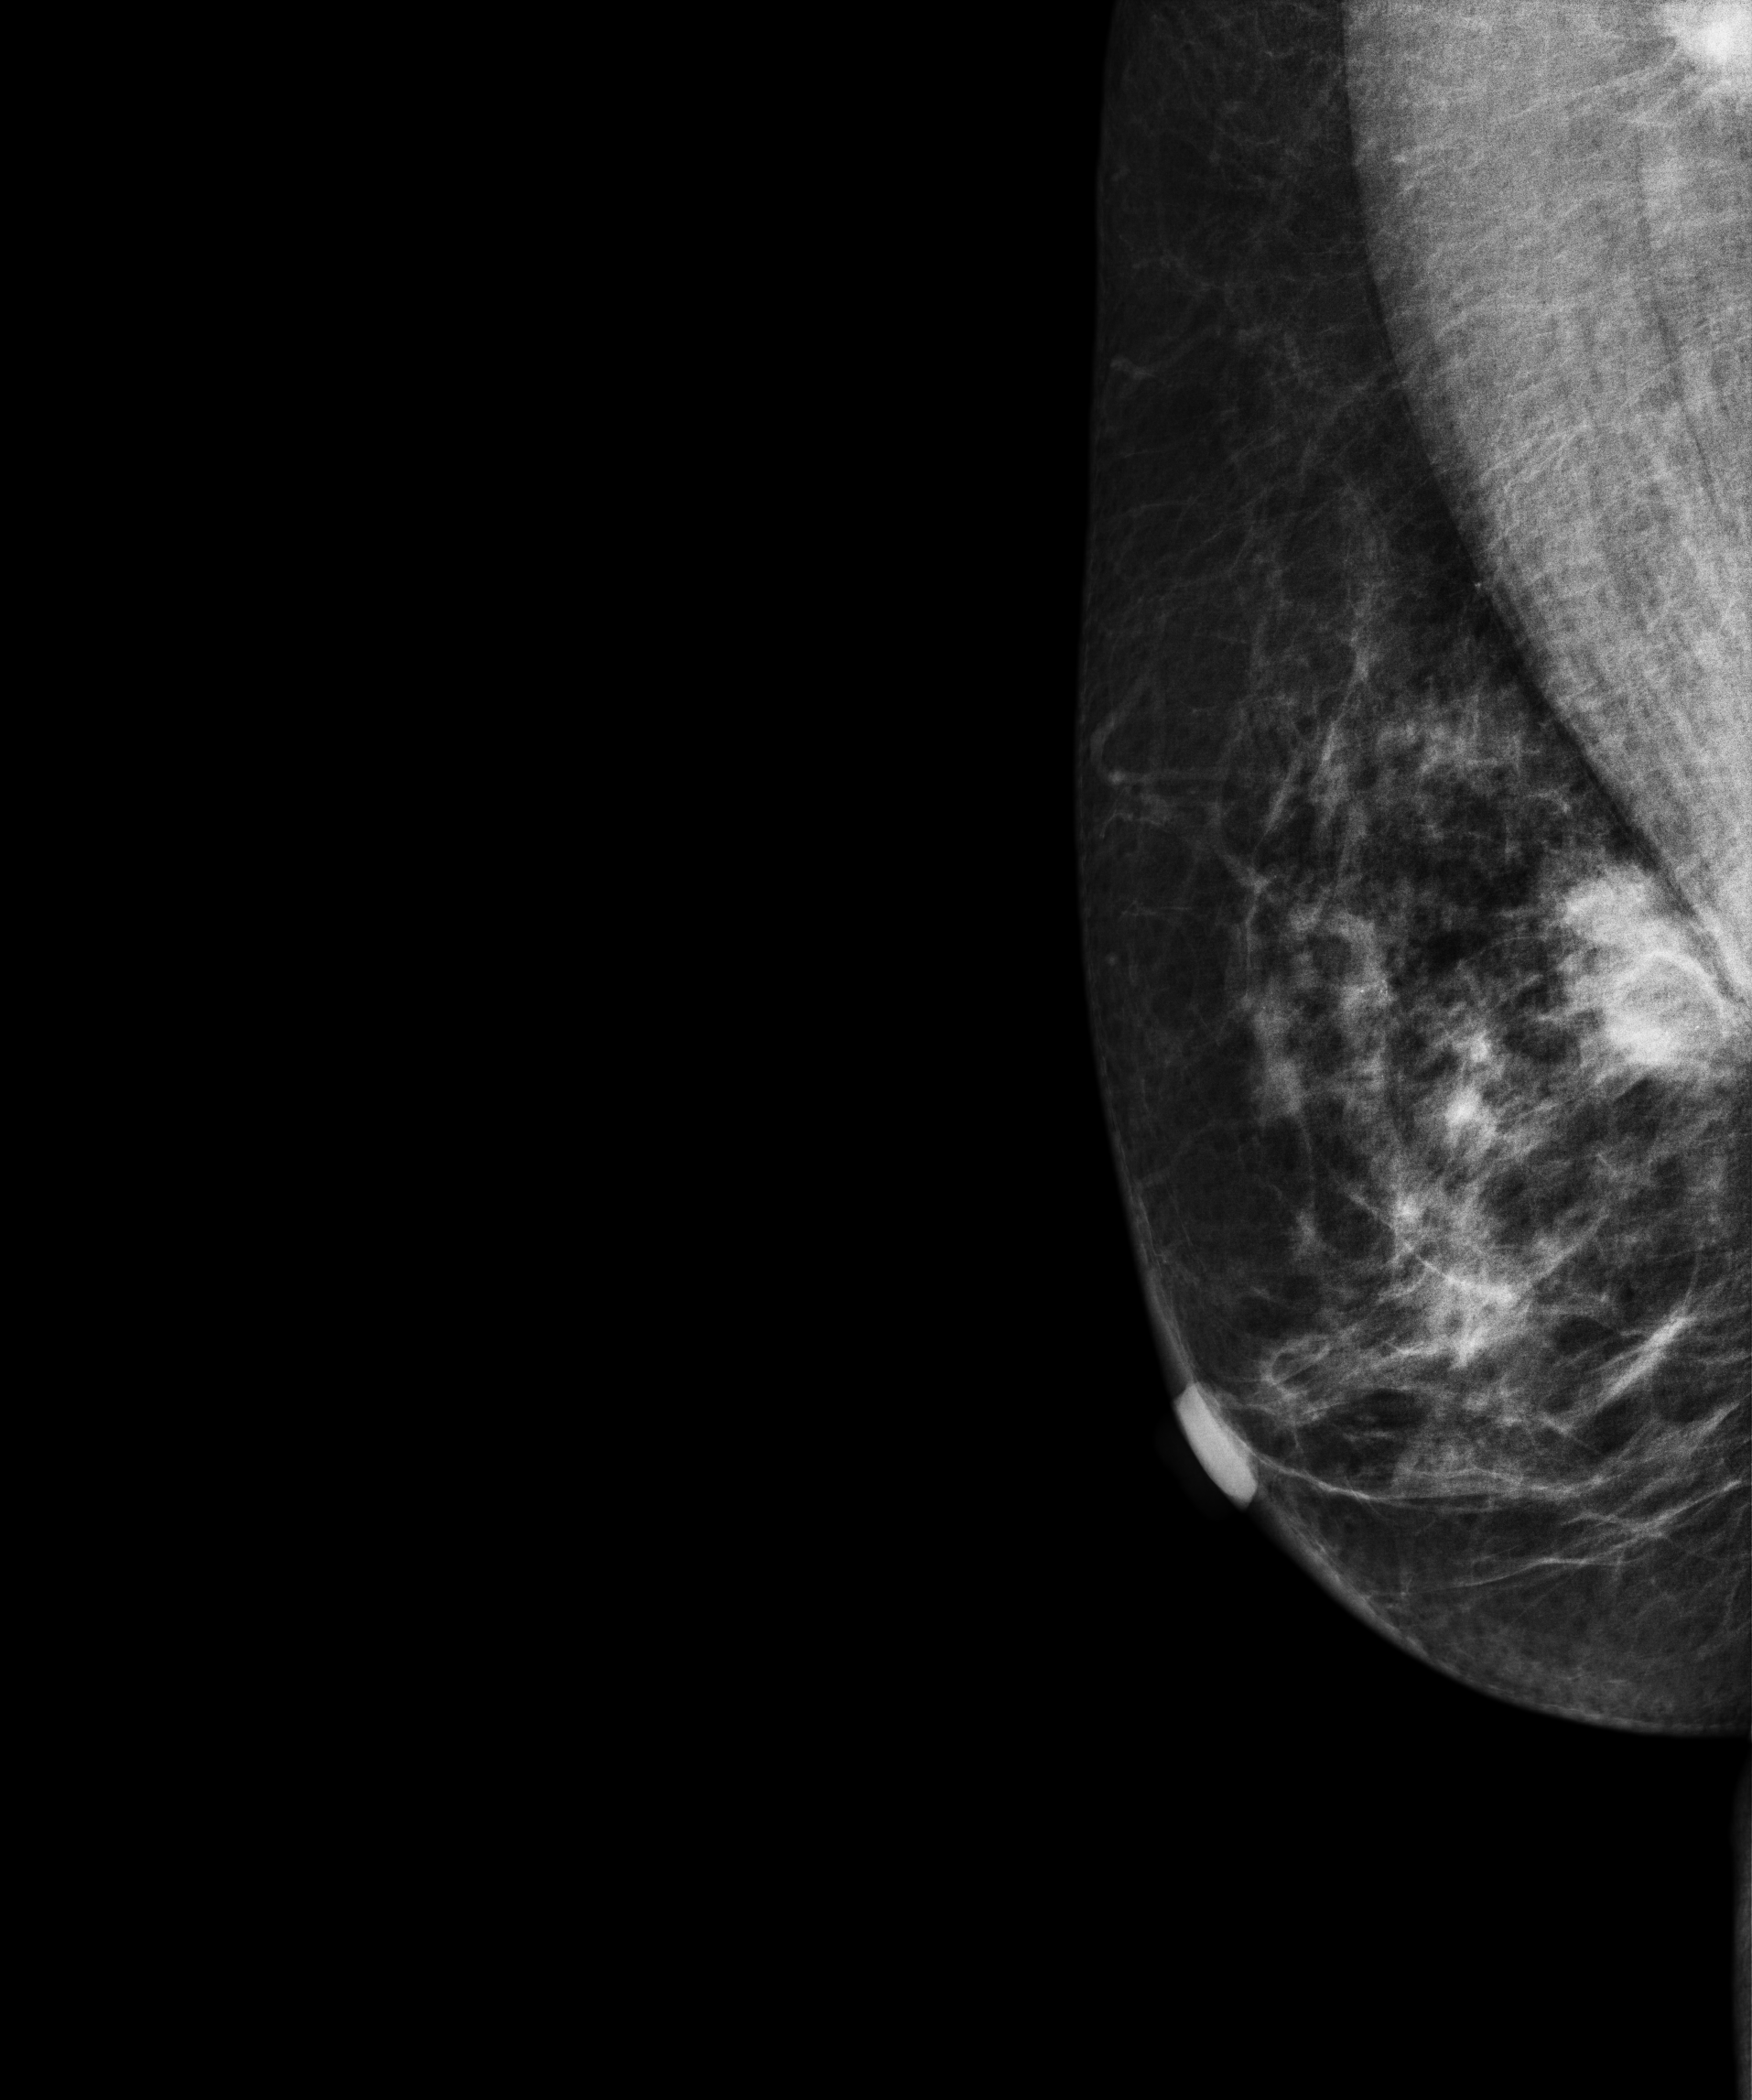
Right-breast mammogram, medio-lateral oblique. Patient age 61.
This breast has a mass, pathology-confirmed malignant. Molecular subtype: luminal B.